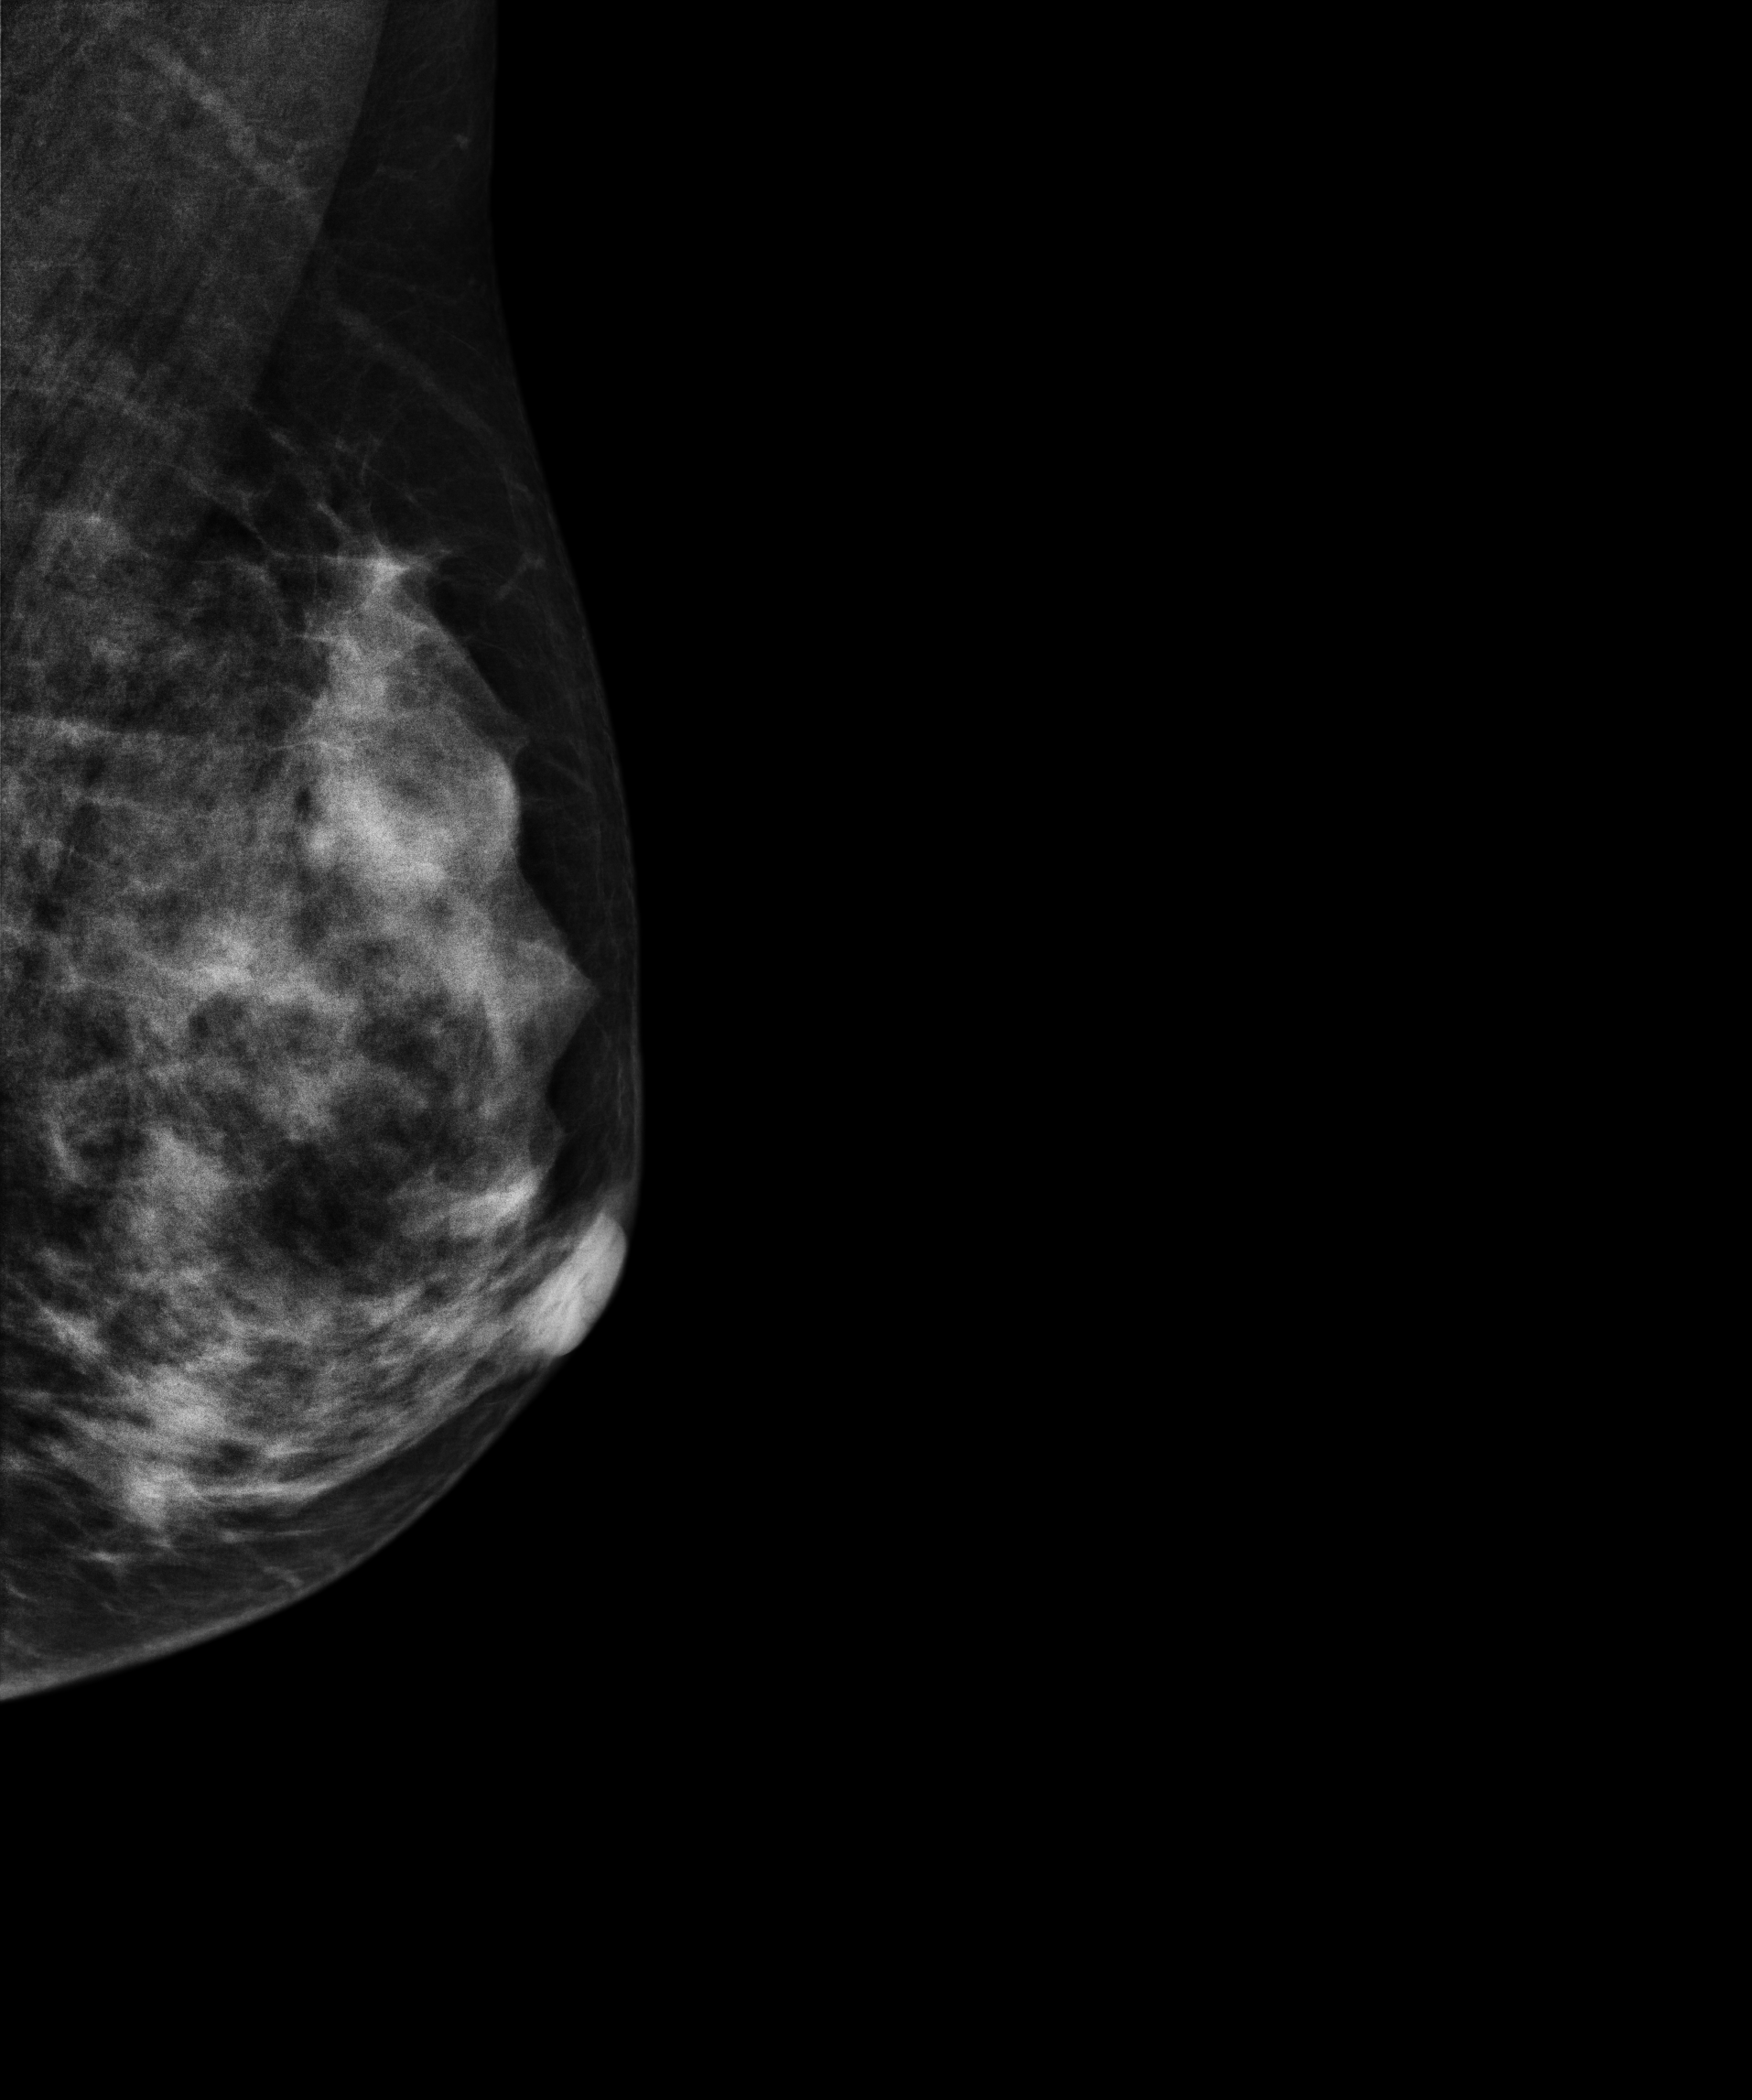
Left-breast mammogram, MLO. 46 y/o patient.
Contralateral breast — no documented abnormality on this side.